Right-breast mammogram, CC. 60-year-old patient.
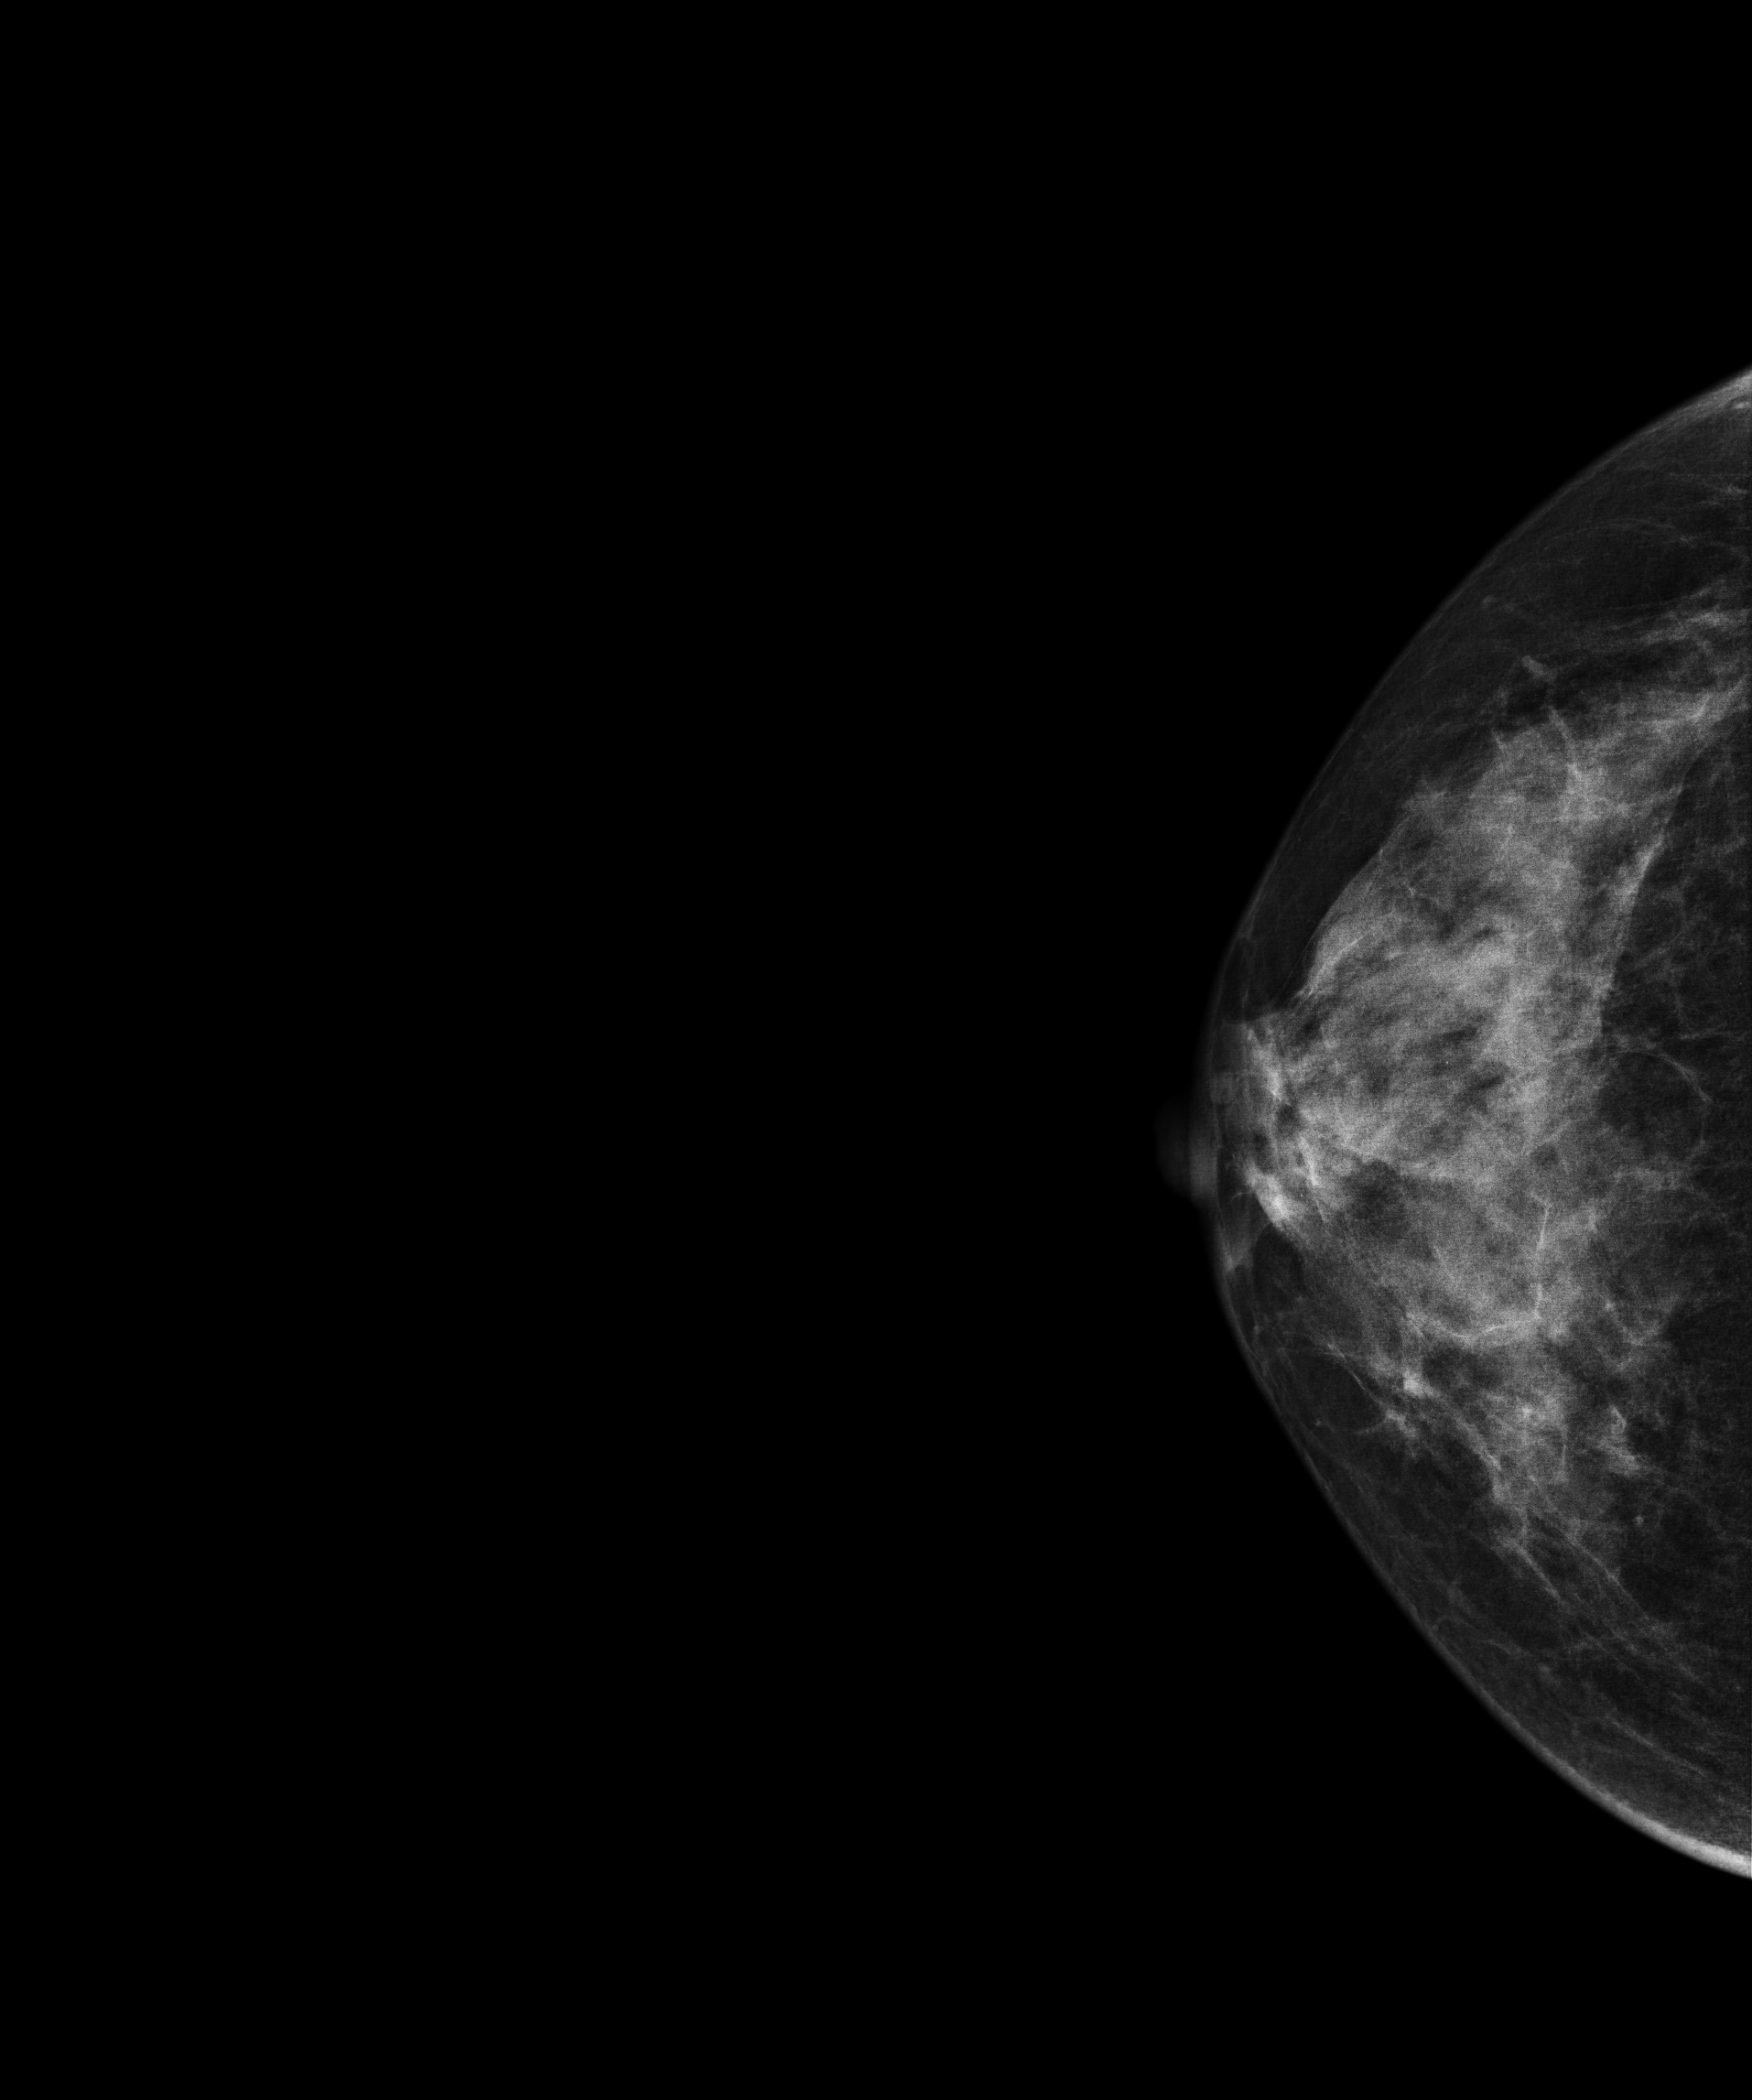
Contralateral breast — no documented abnormality on this side.